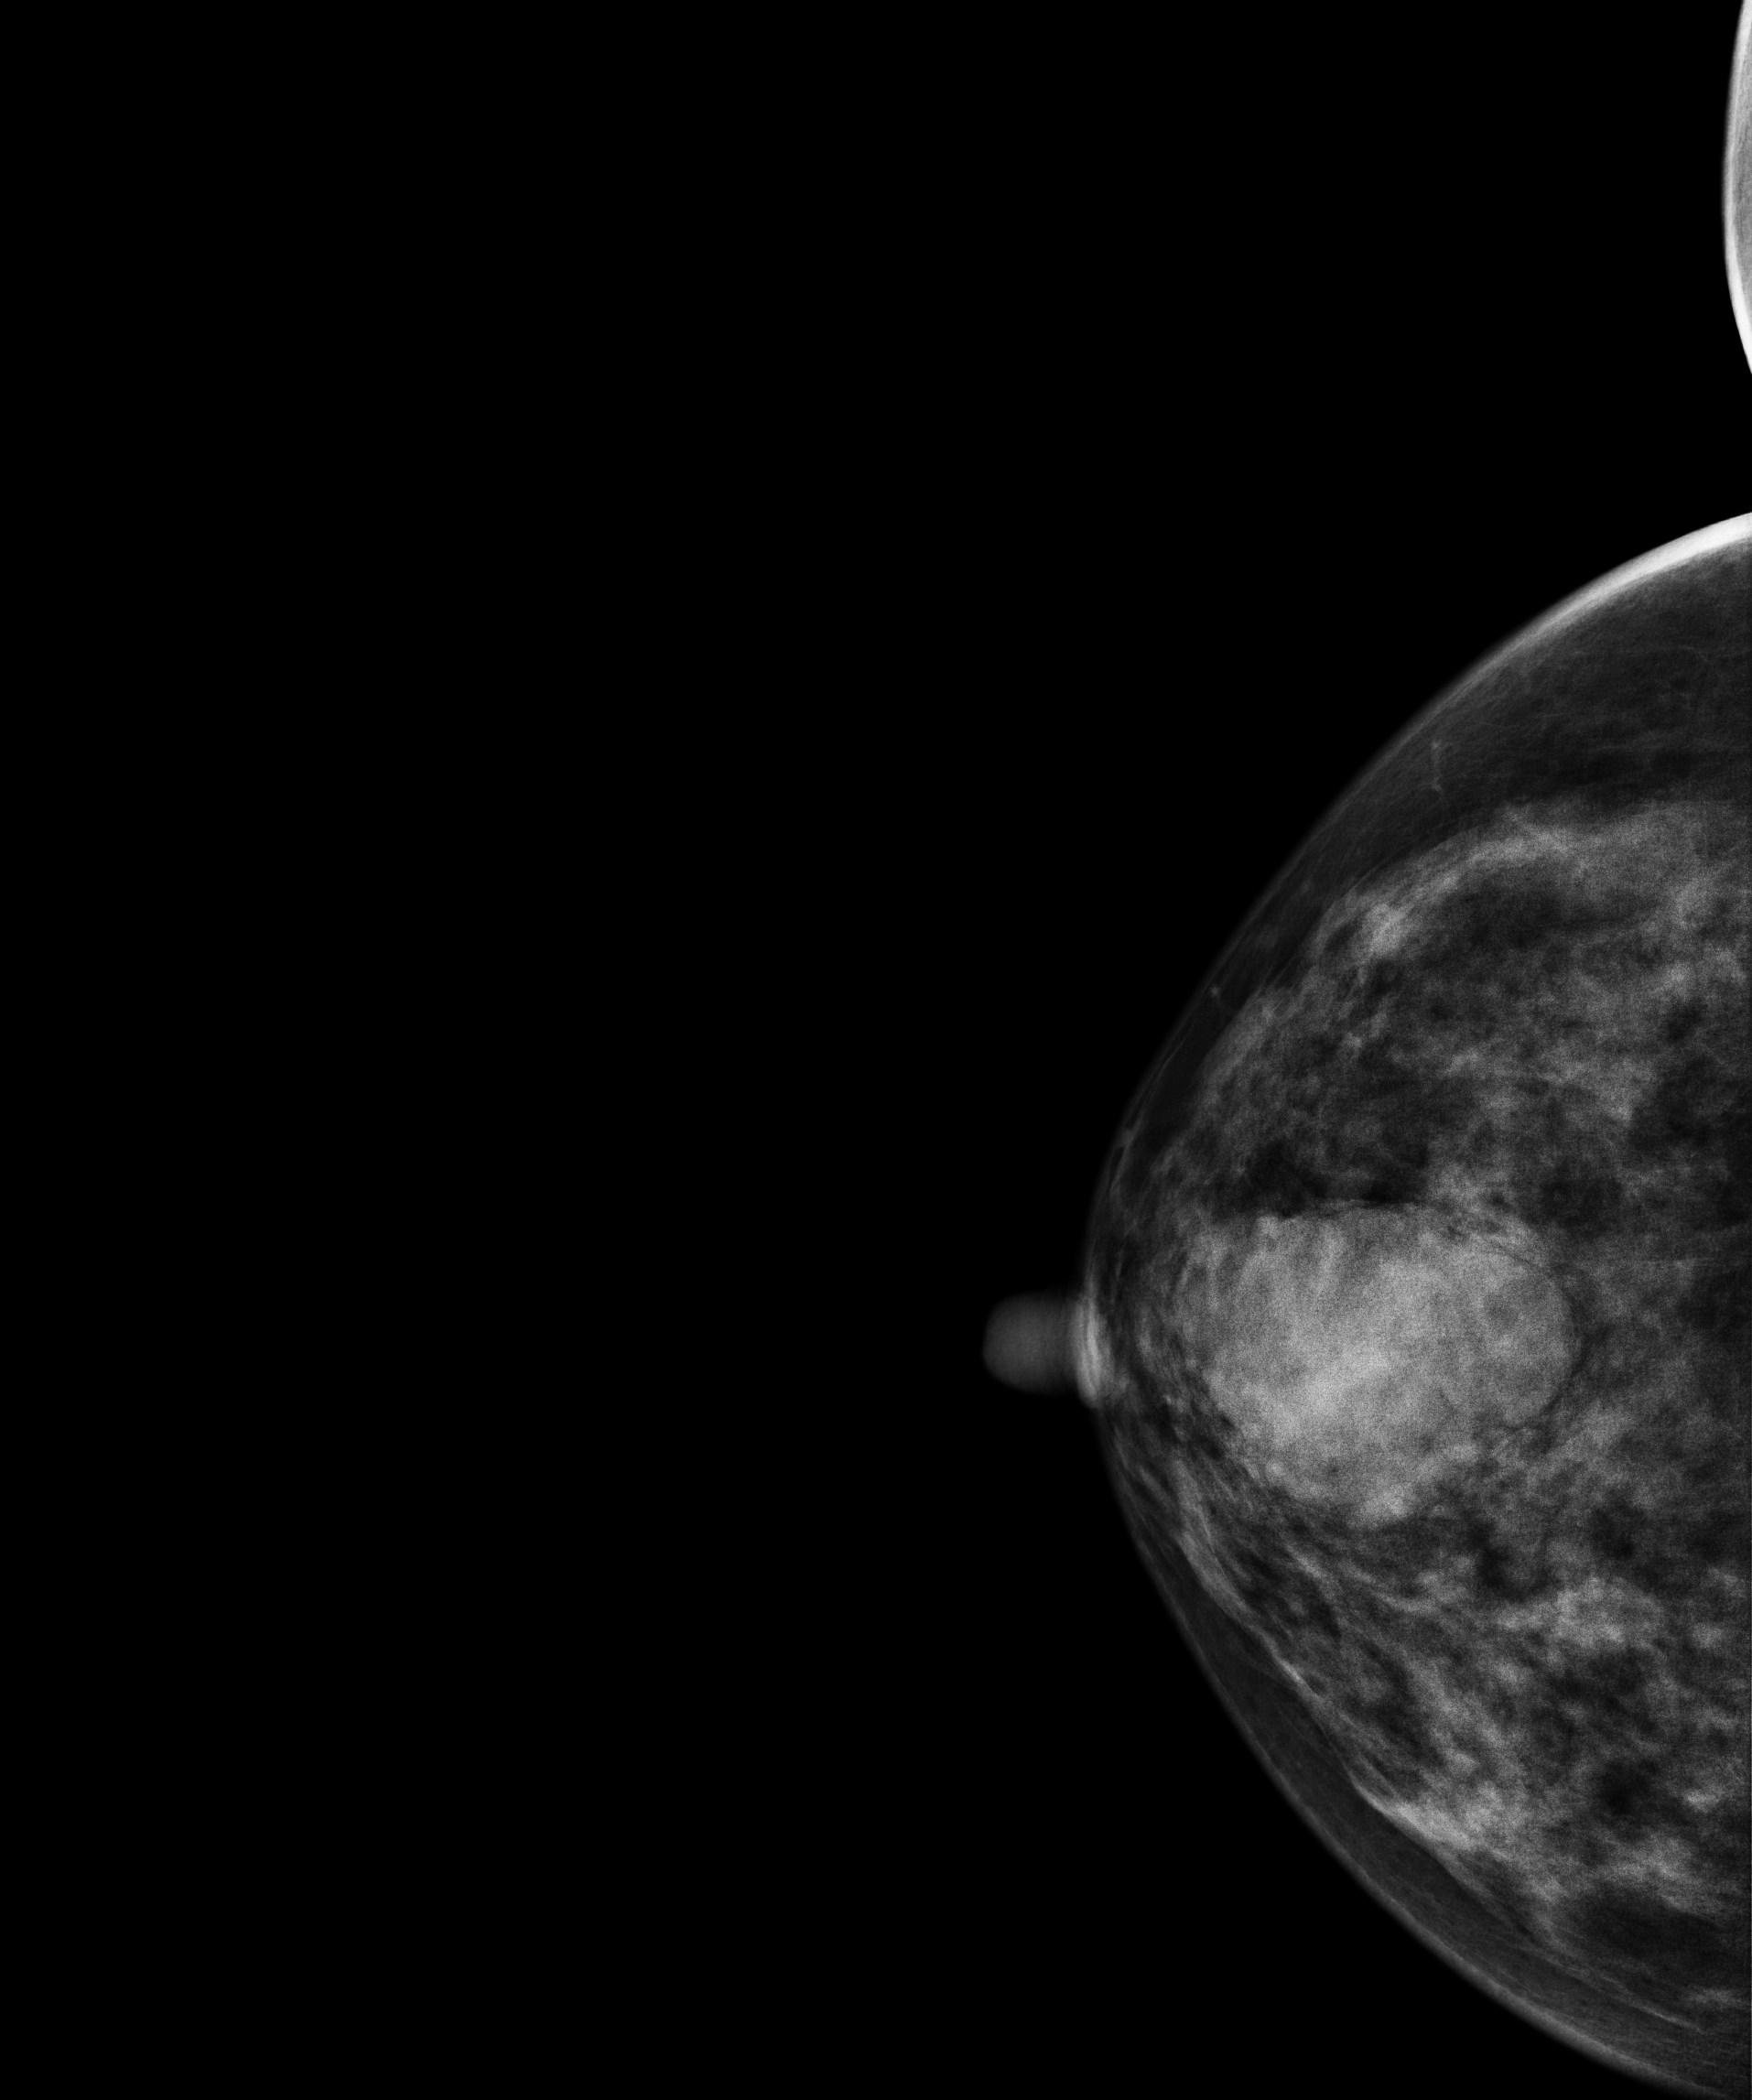
Digital mammography. Right breast, cranio-caudal projection. 42-year-old patient.
This breast has a mass, pathology-confirmed malignant.